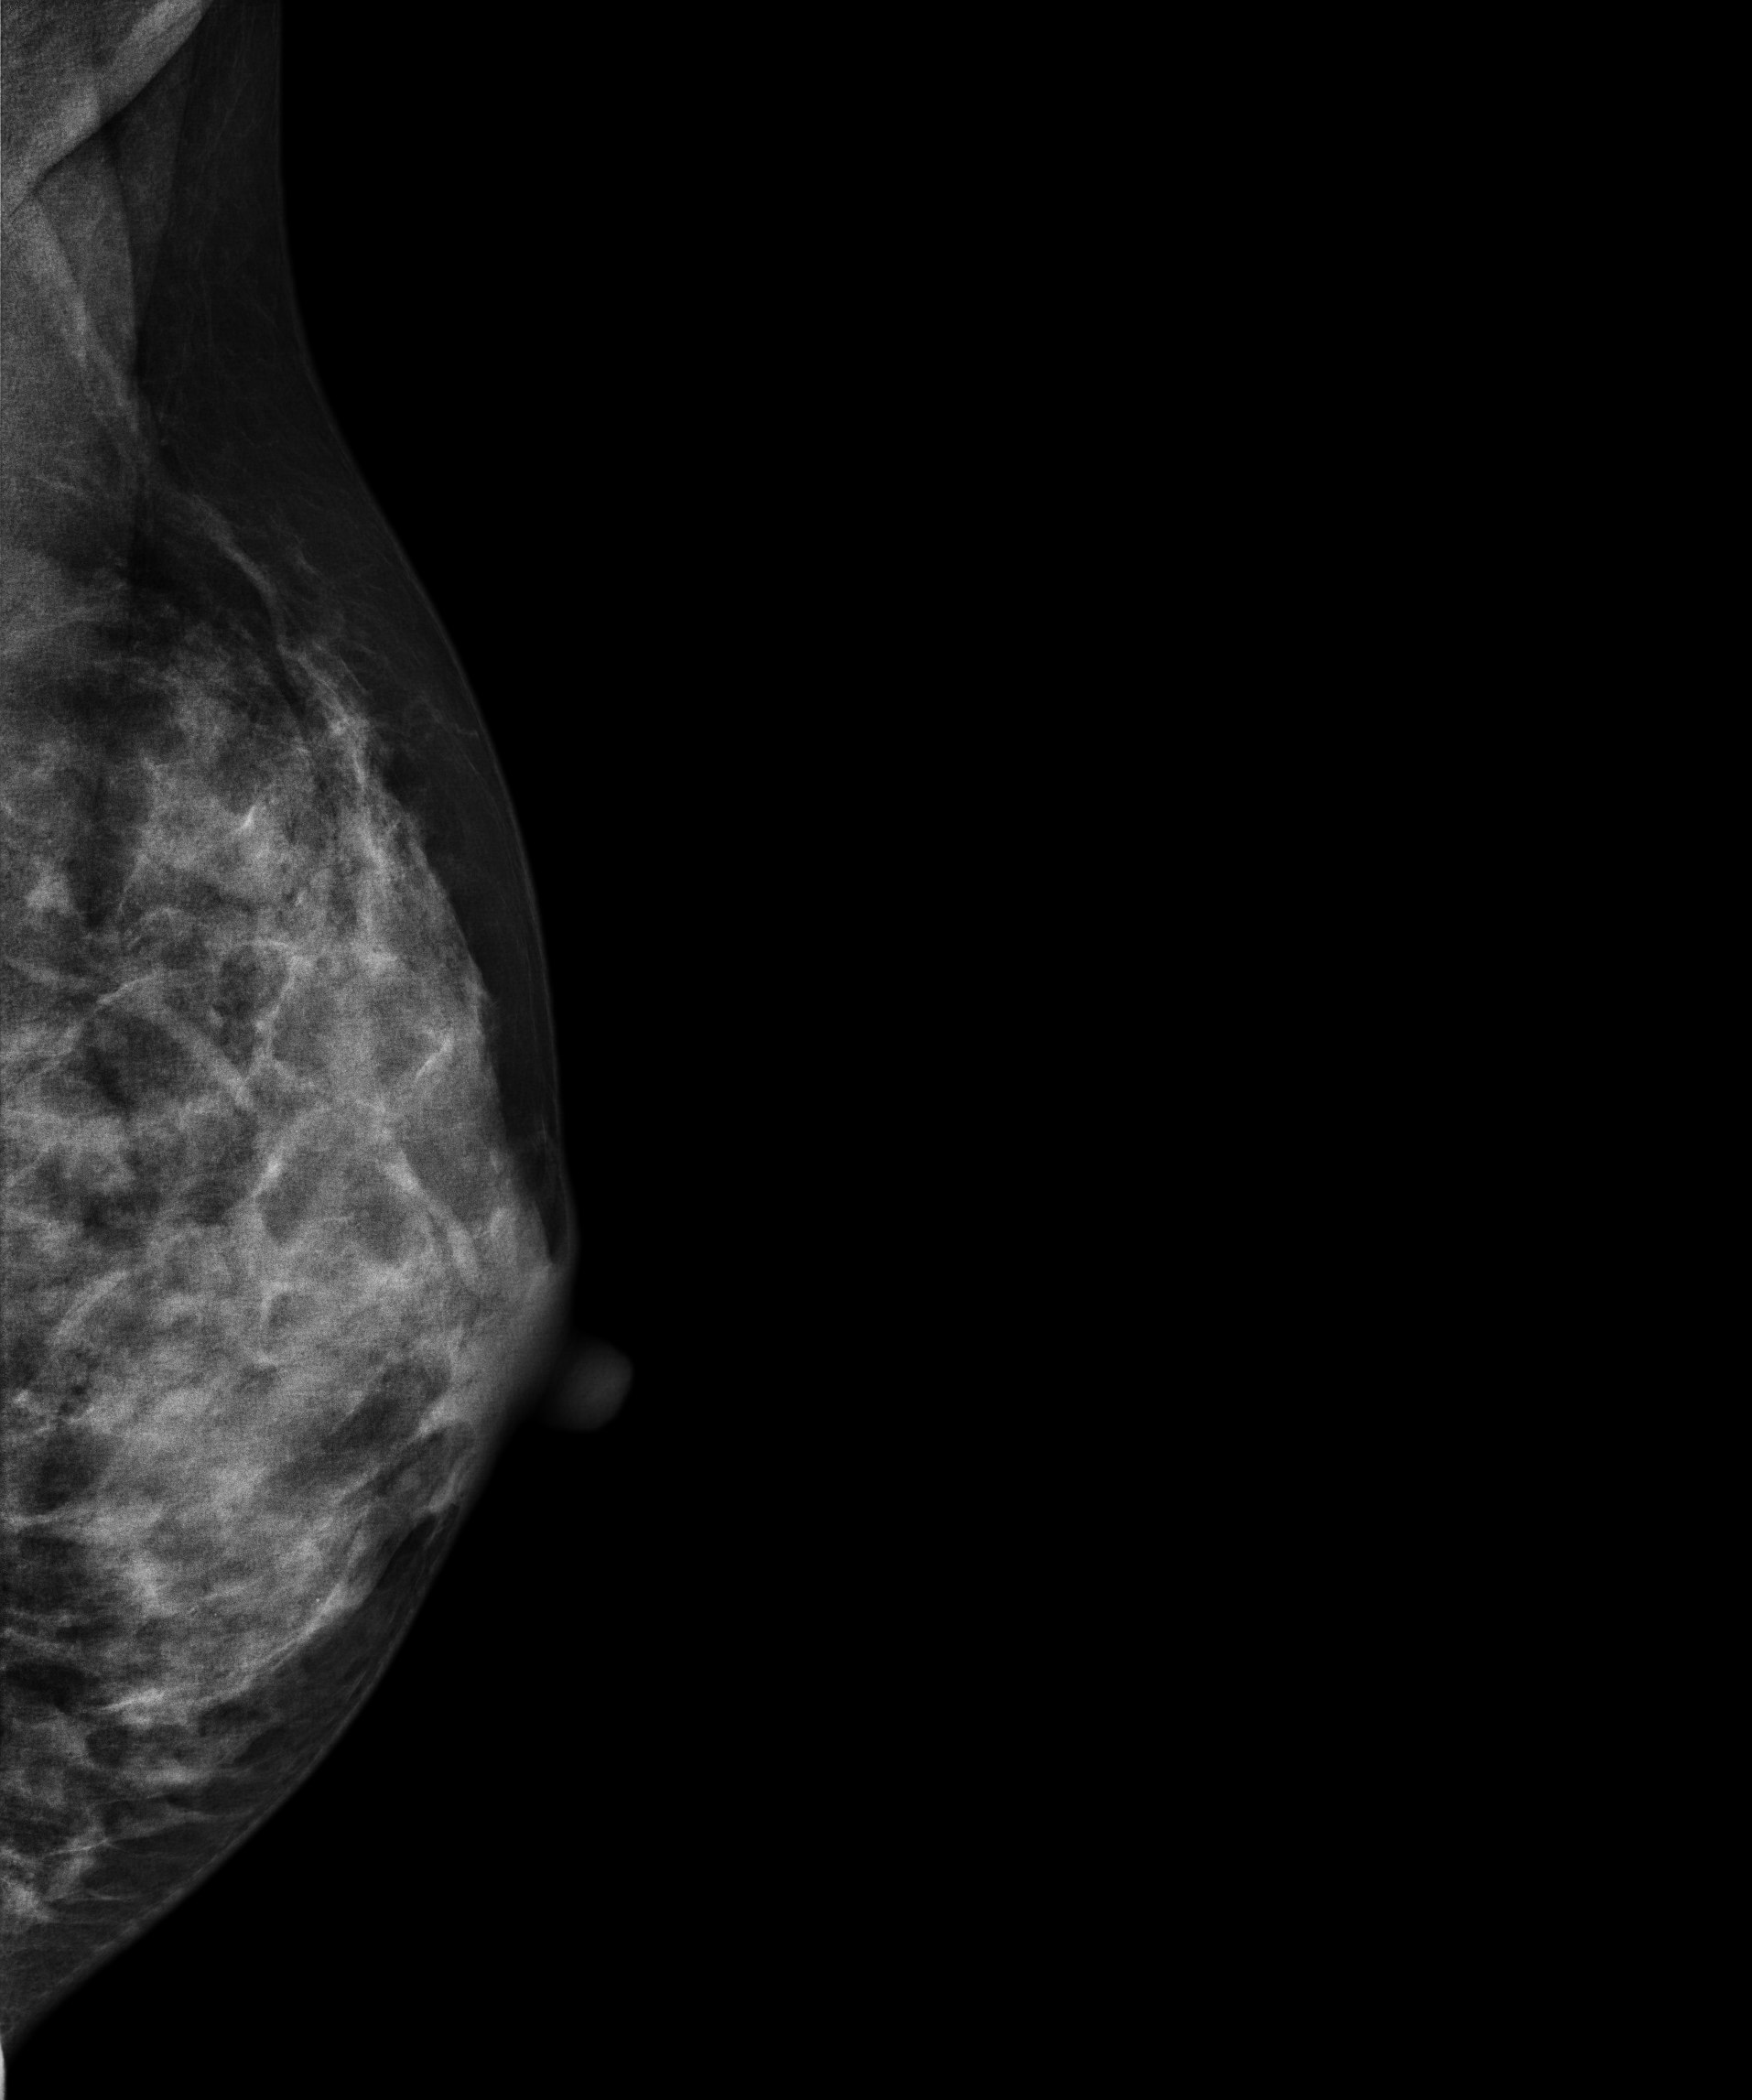
Digital mammography. Left breast, MLO projection. 26-year-old patient.
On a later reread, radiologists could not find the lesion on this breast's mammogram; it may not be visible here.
This breast has a mass and calcifications, biopsy-proven benign.